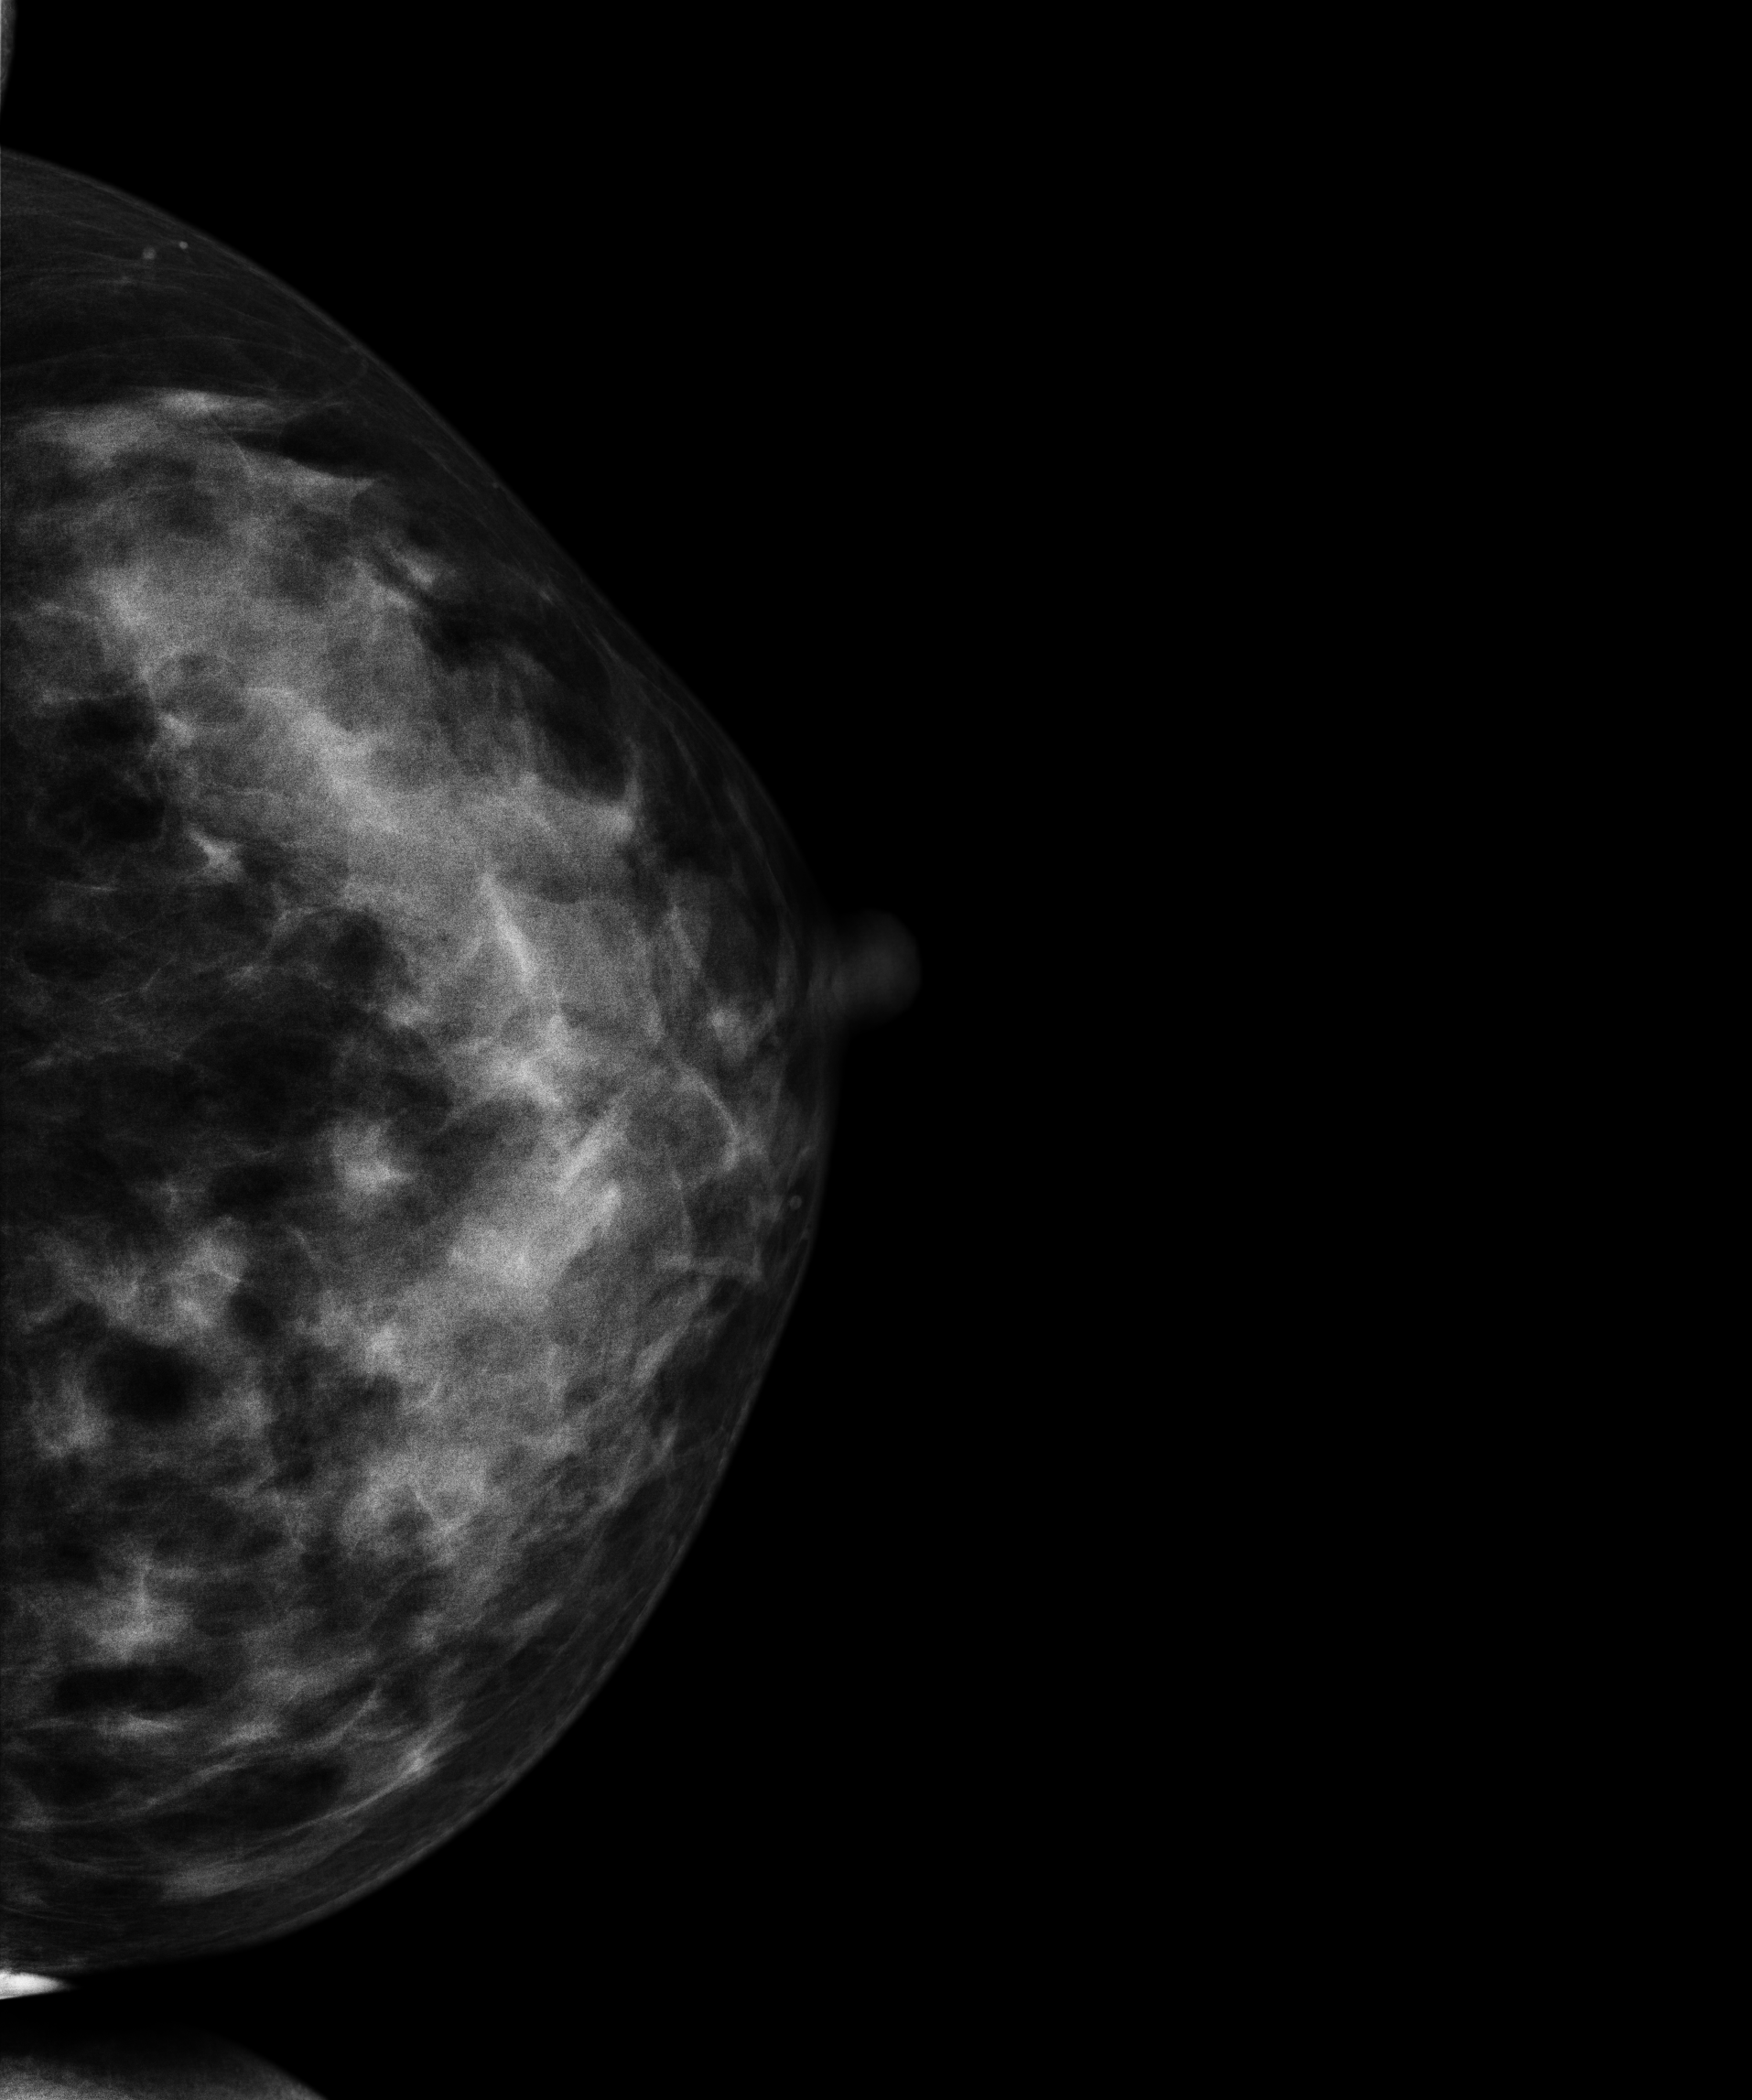
Left-breast mammogram, cranio-caudal. 46 y/o patient.
Contralateral breast — no documented abnormality on this side.